MLO mammogram of the right breast. 43 y/o patient.
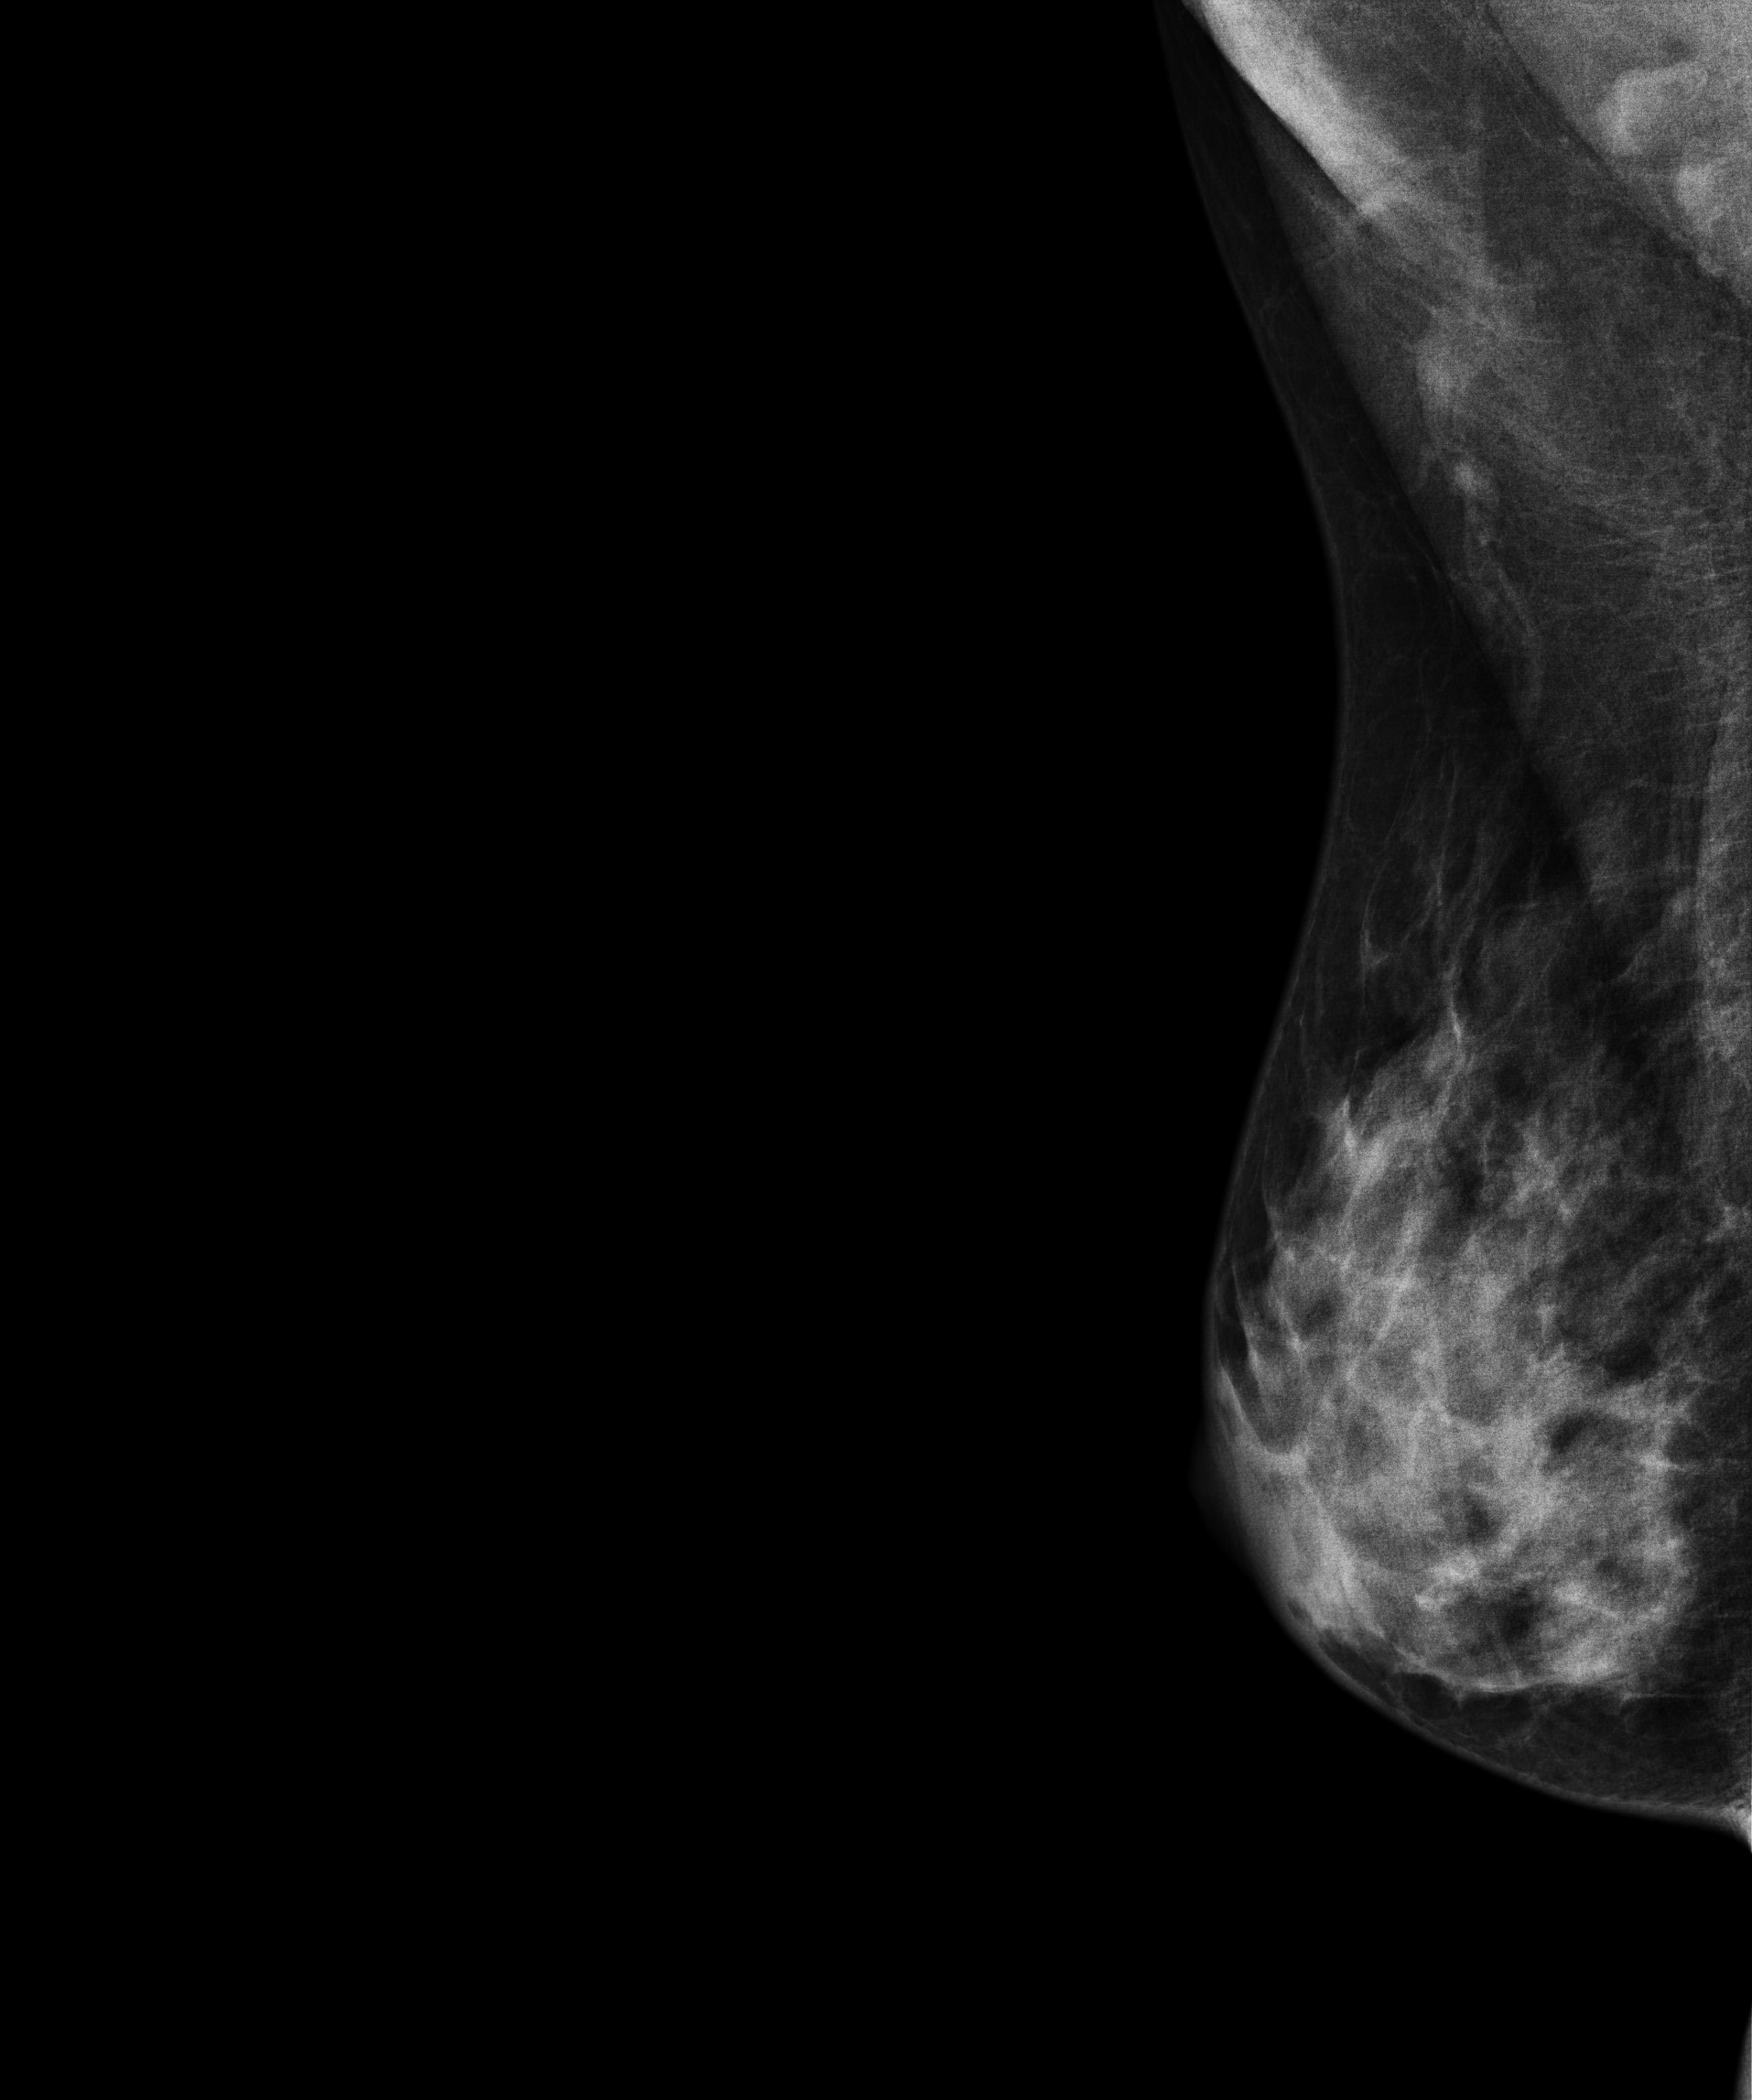
Contralateral breast — no documented abnormality on this side.